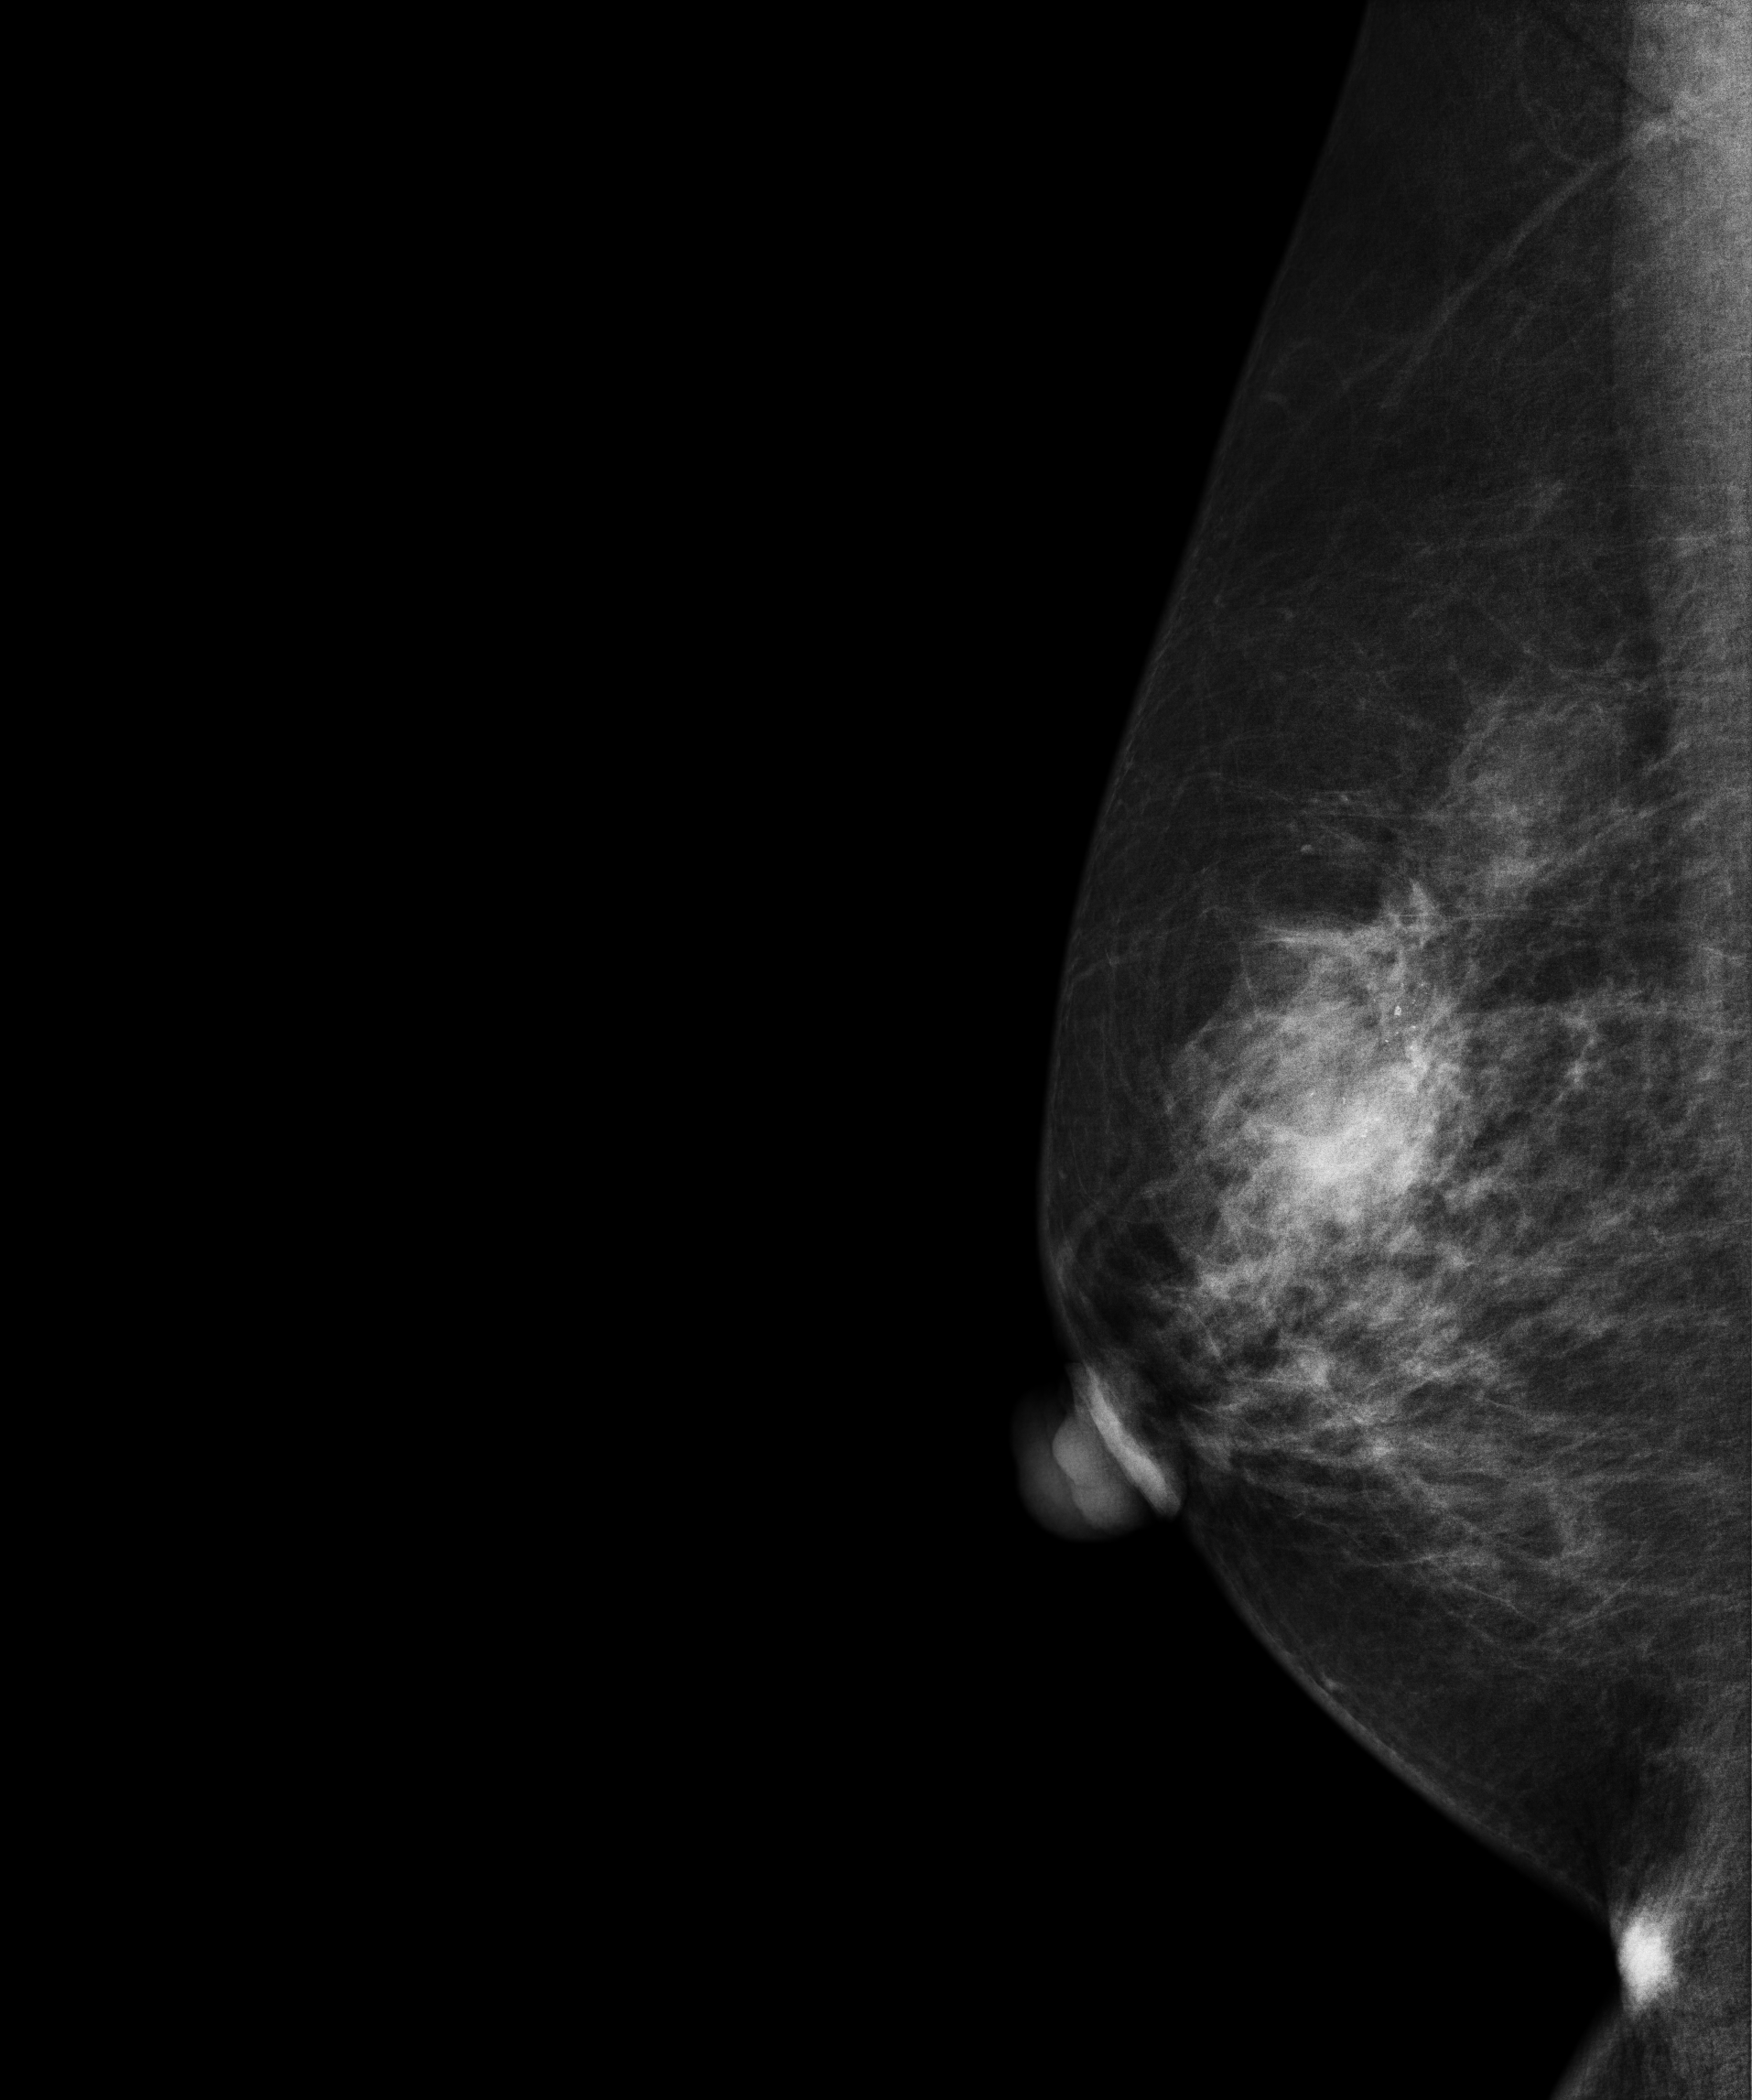
Right-breast mammogram, MLO. 55 y/o patient.
This breast has a mass and calcifications, histologically confirmed malignant. Molecular subtype: luminal A.